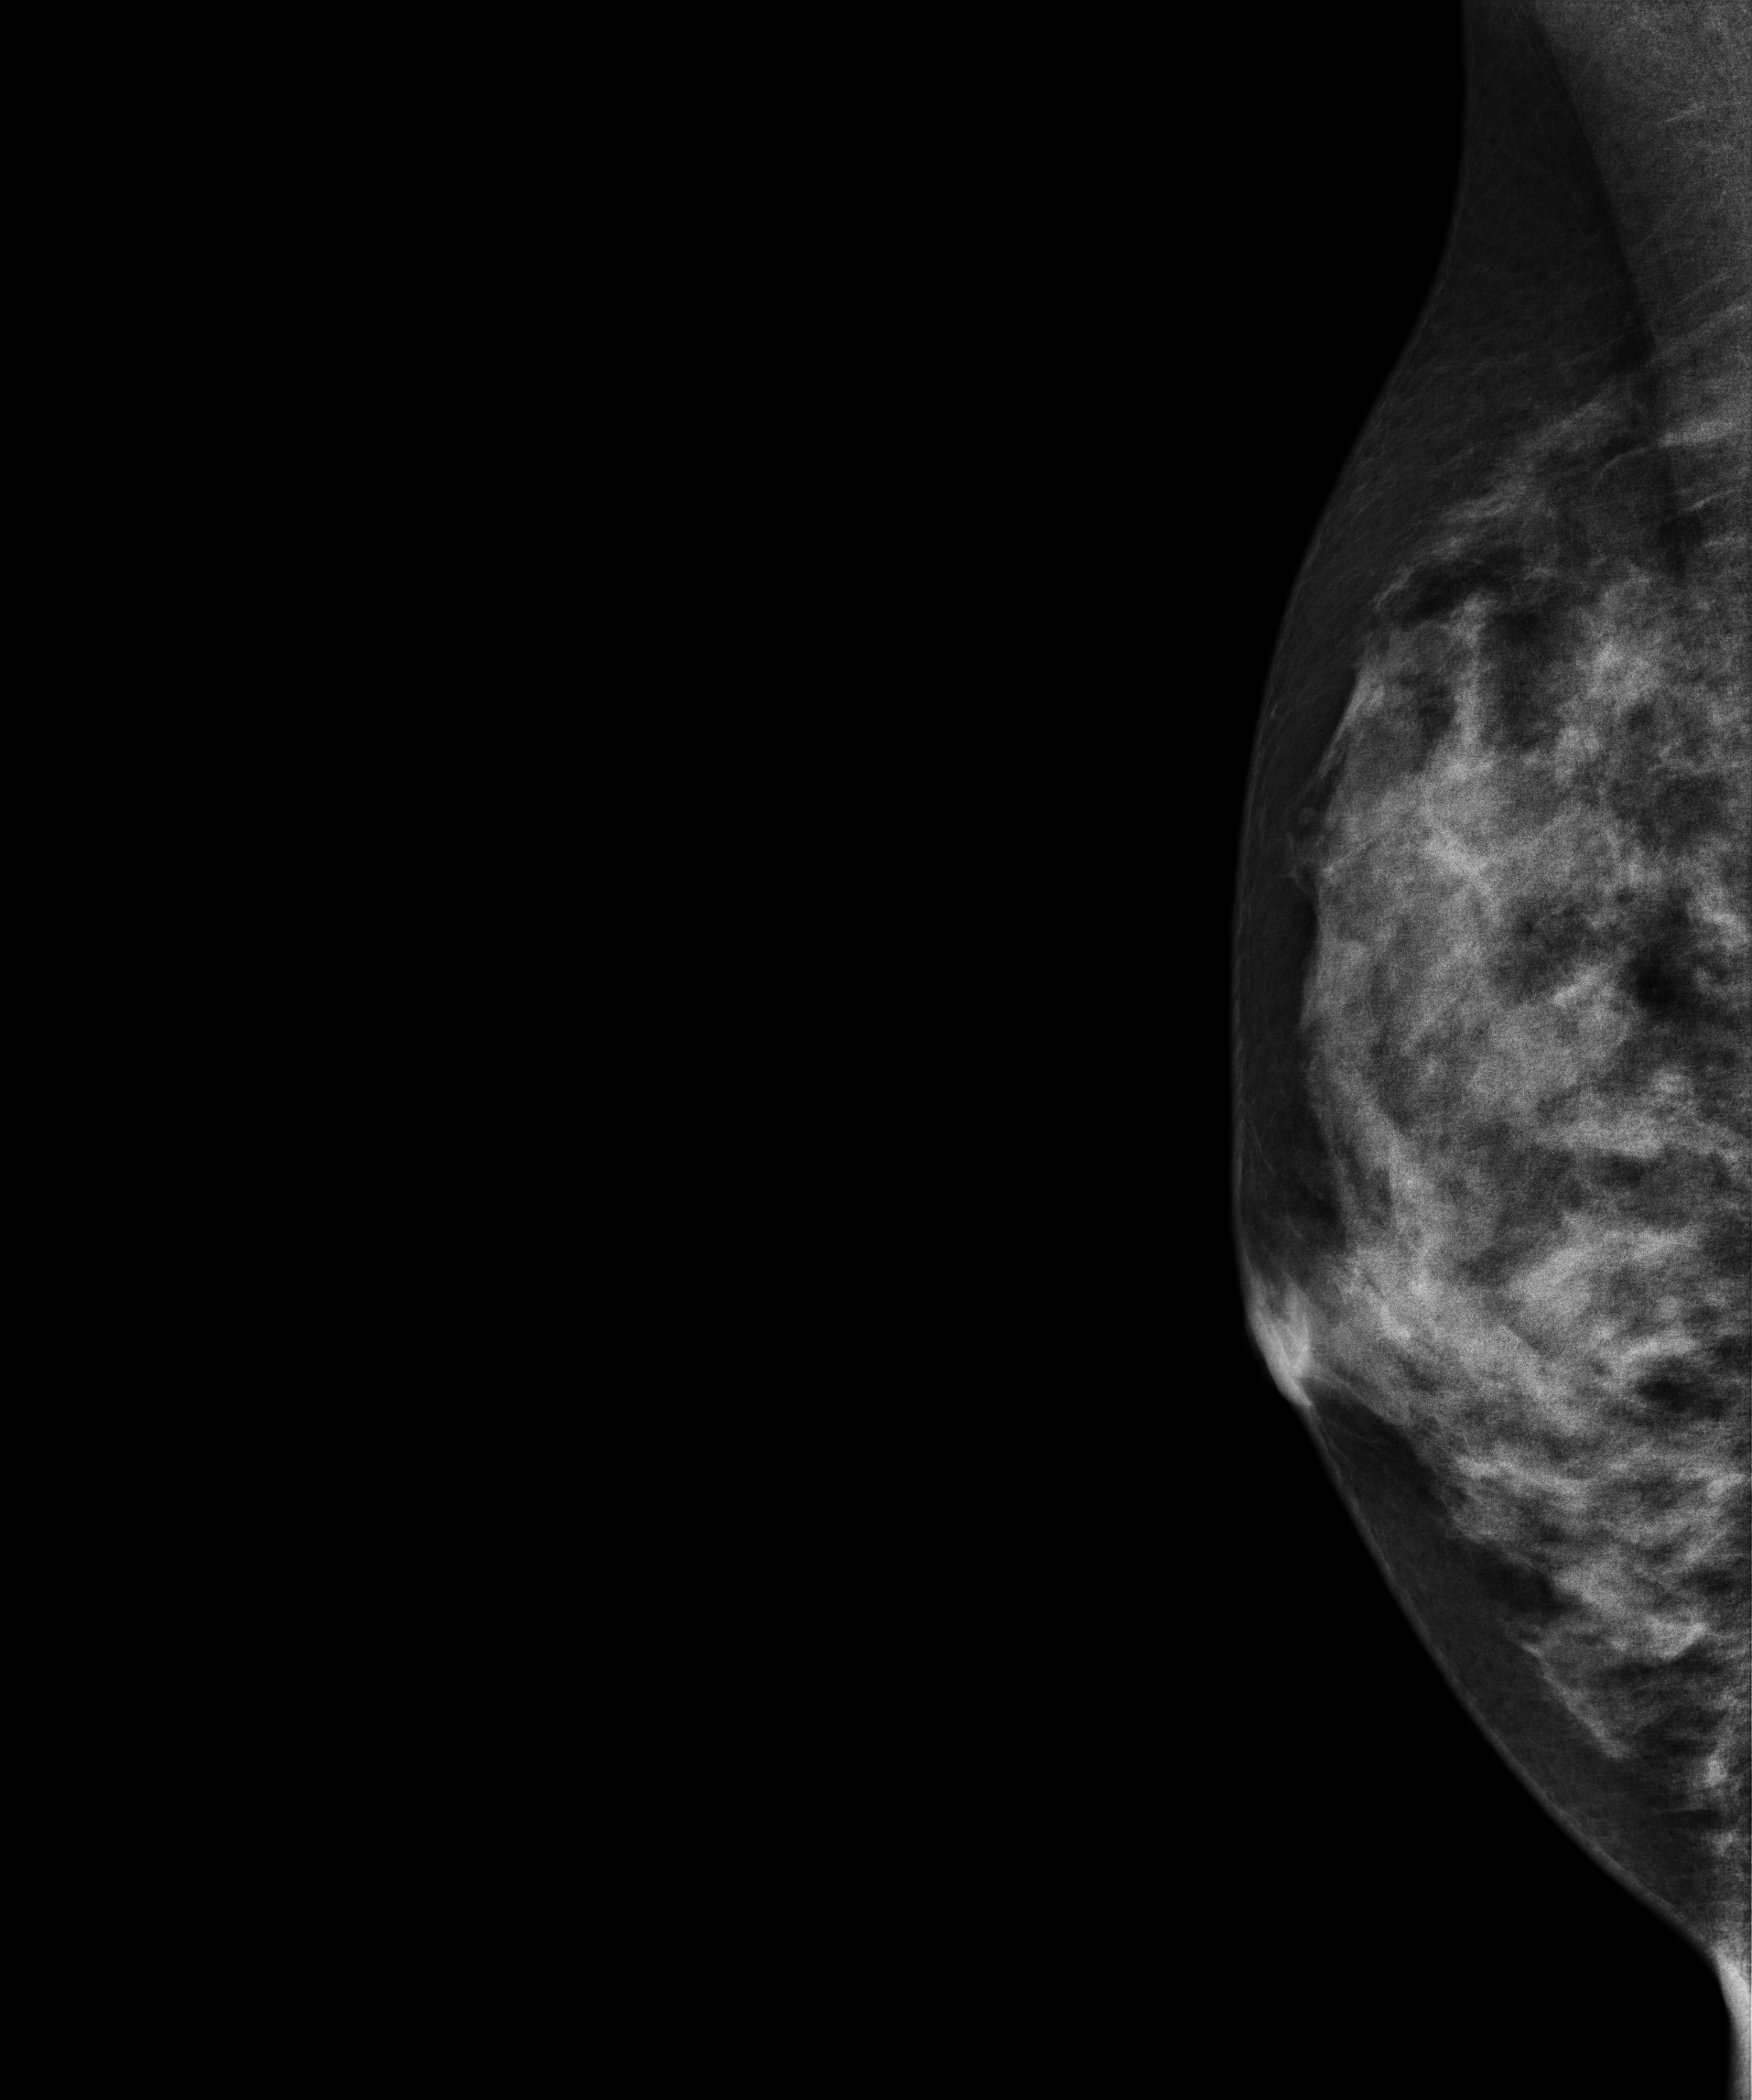
MLO mammogram of the right breast. 21 y/o patient.
Contralateral breast — no documented abnormality on this side.